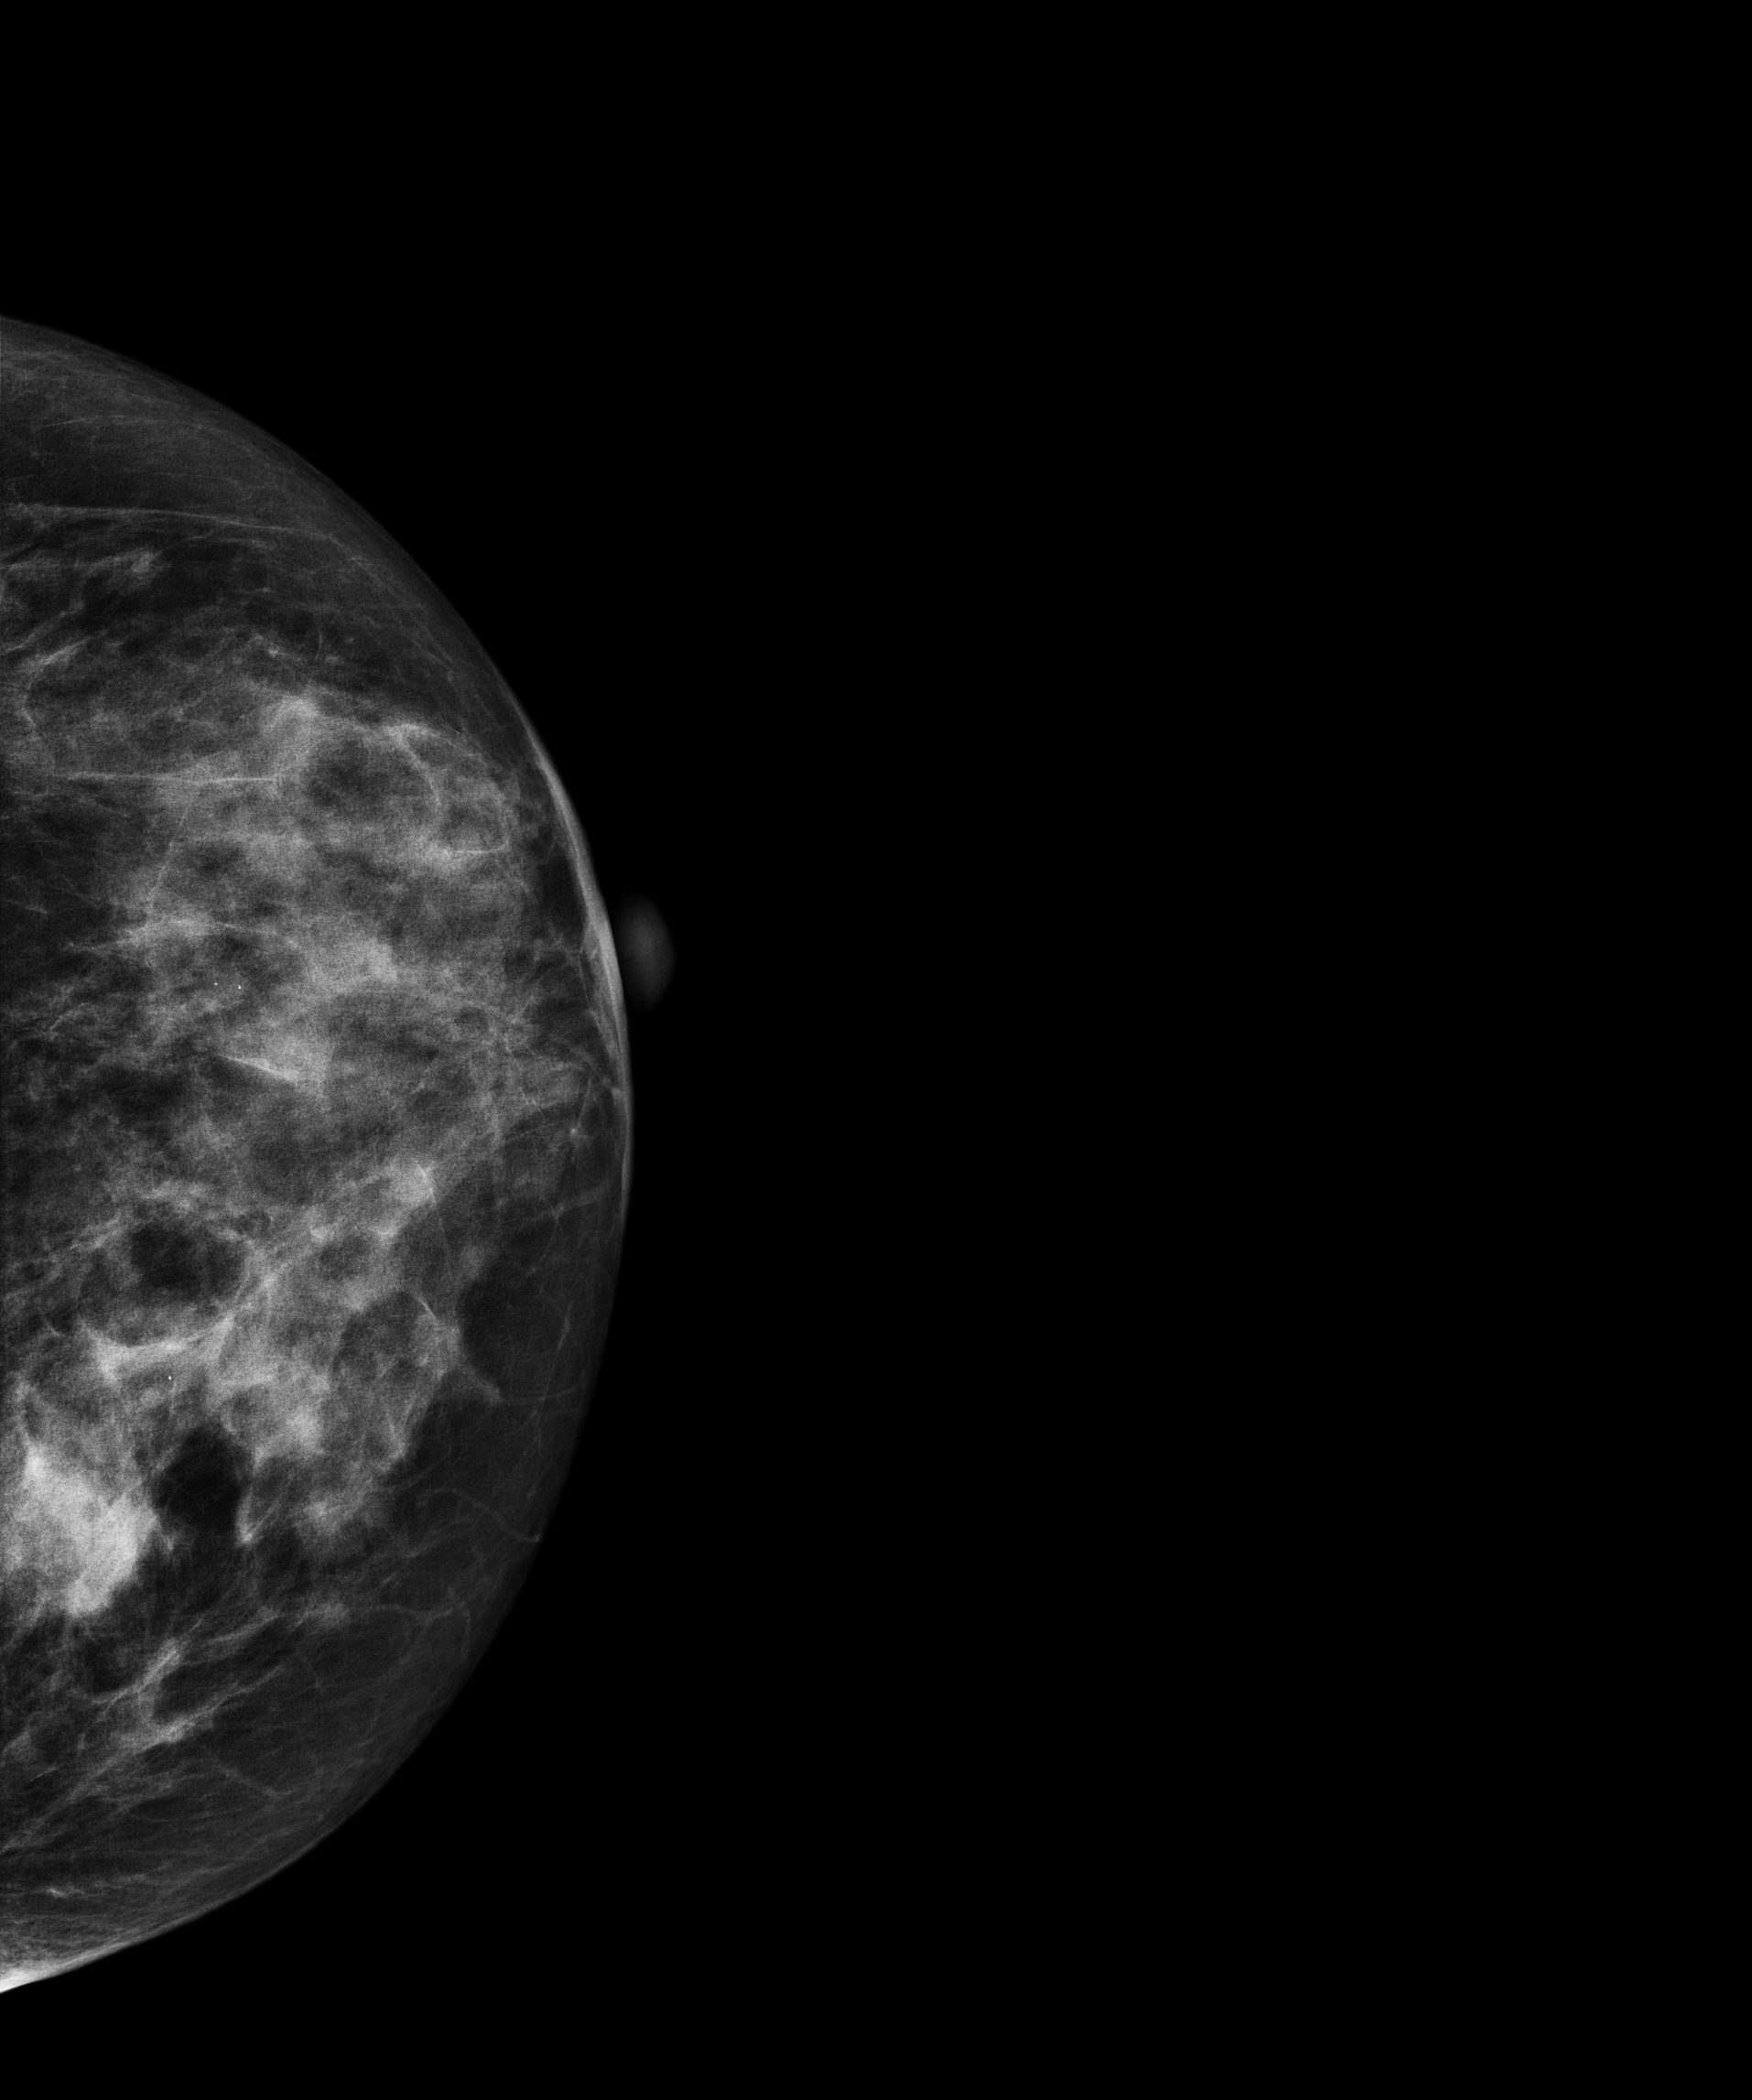
Mammogram — left CC. Patient age 56.
This breast has a mass, histologically confirmed malignant. Molecular subtype: luminal B.